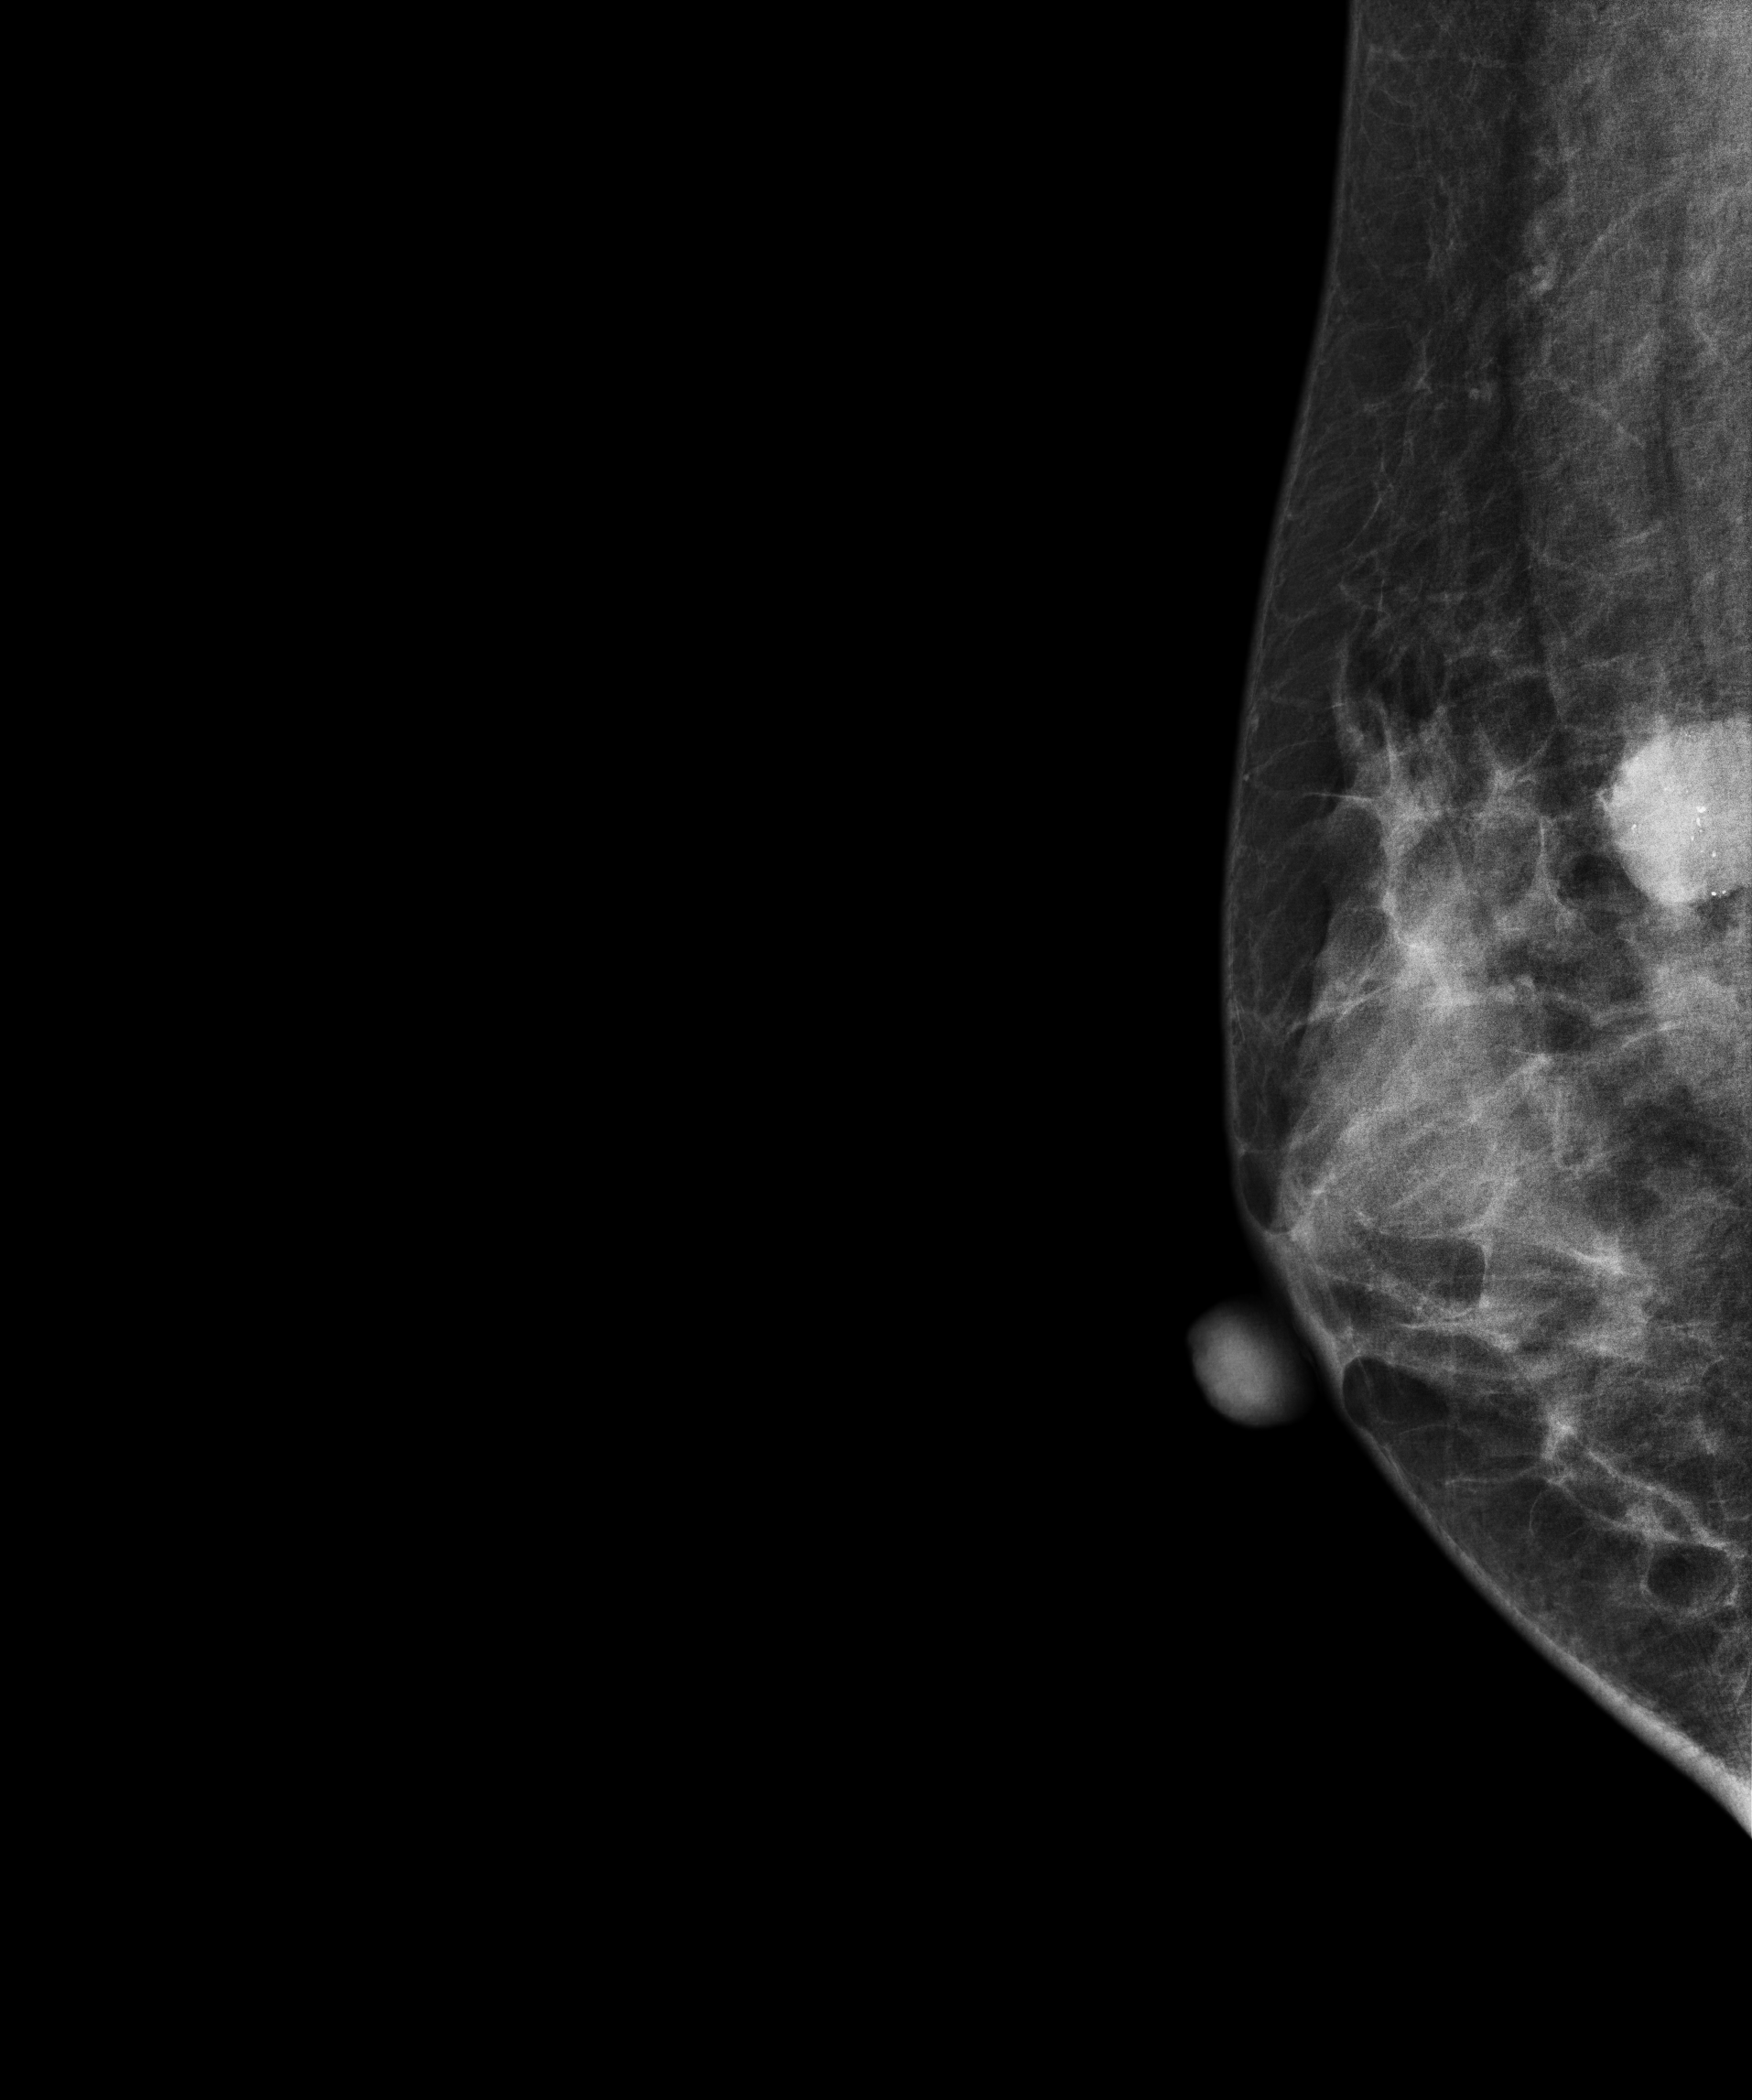
Mammogram — right MLO. 44 y/o patient.
This breast has a mass and calcifications, histologically confirmed malignant. Molecular subtype: triple-negative.